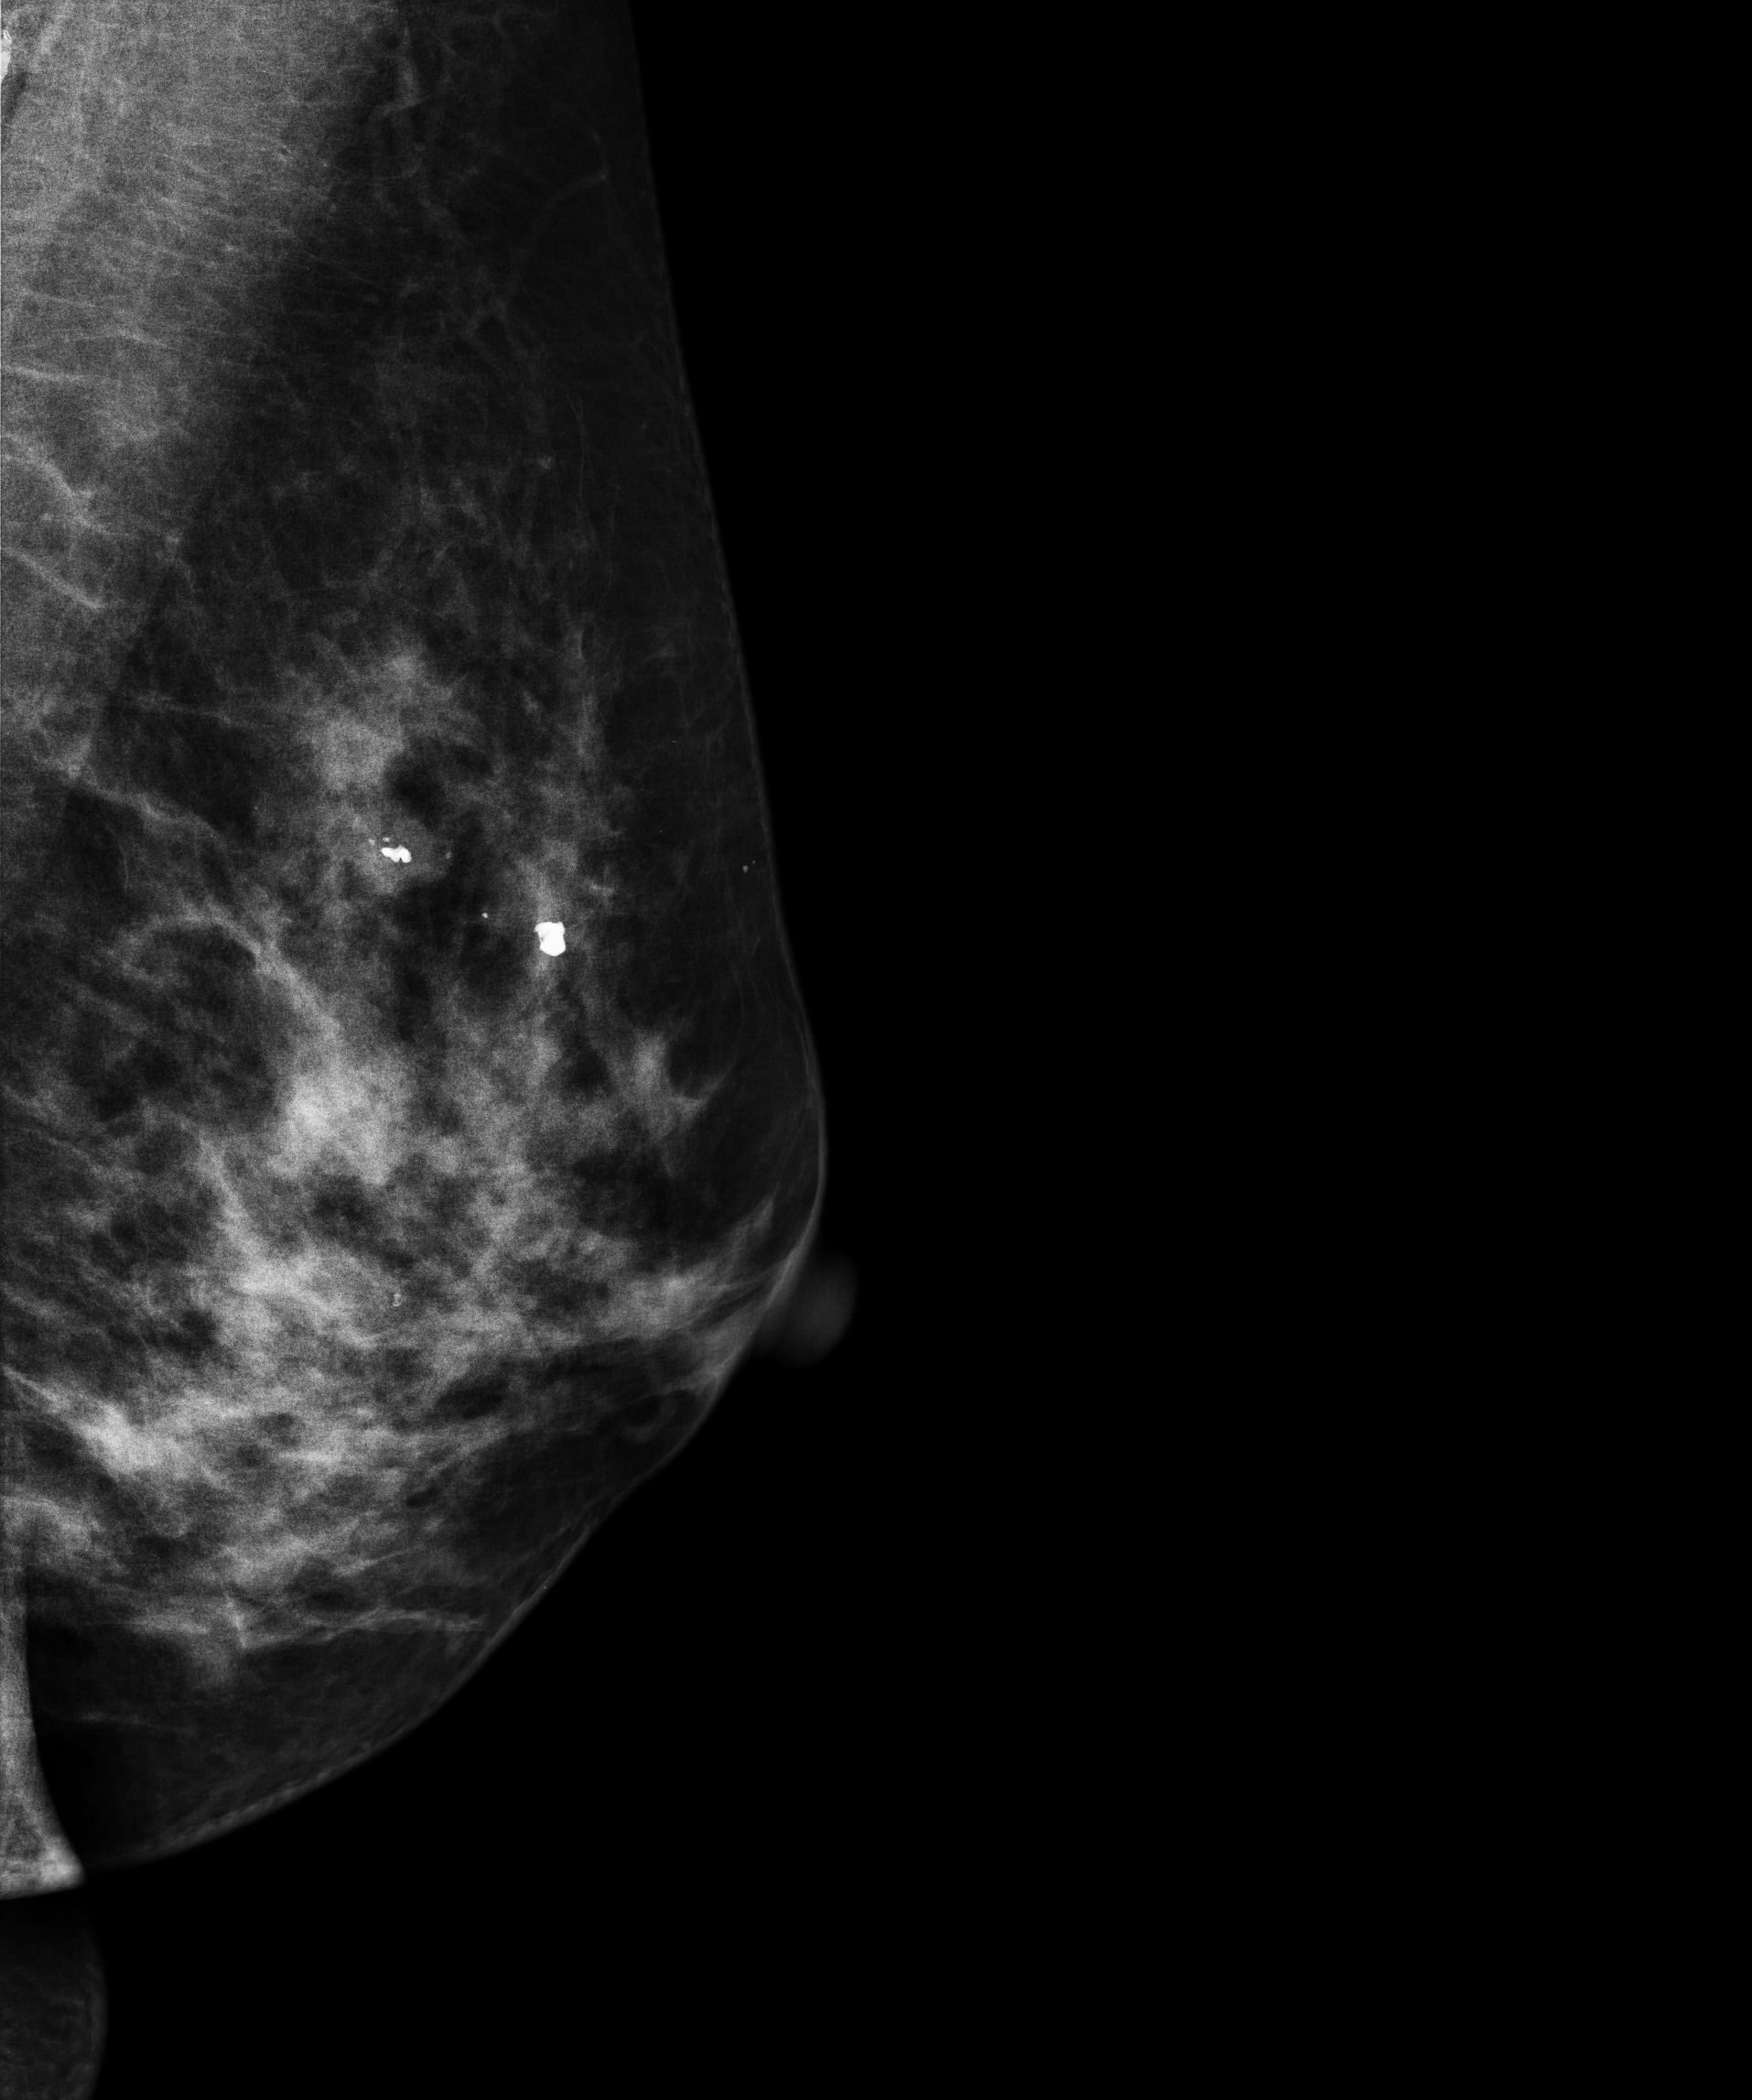
Mammogram, left breast, medio-lateral oblique view. 52-year-old patient.
This breast has a mass and calcifications, biopsy-confirmed benign.